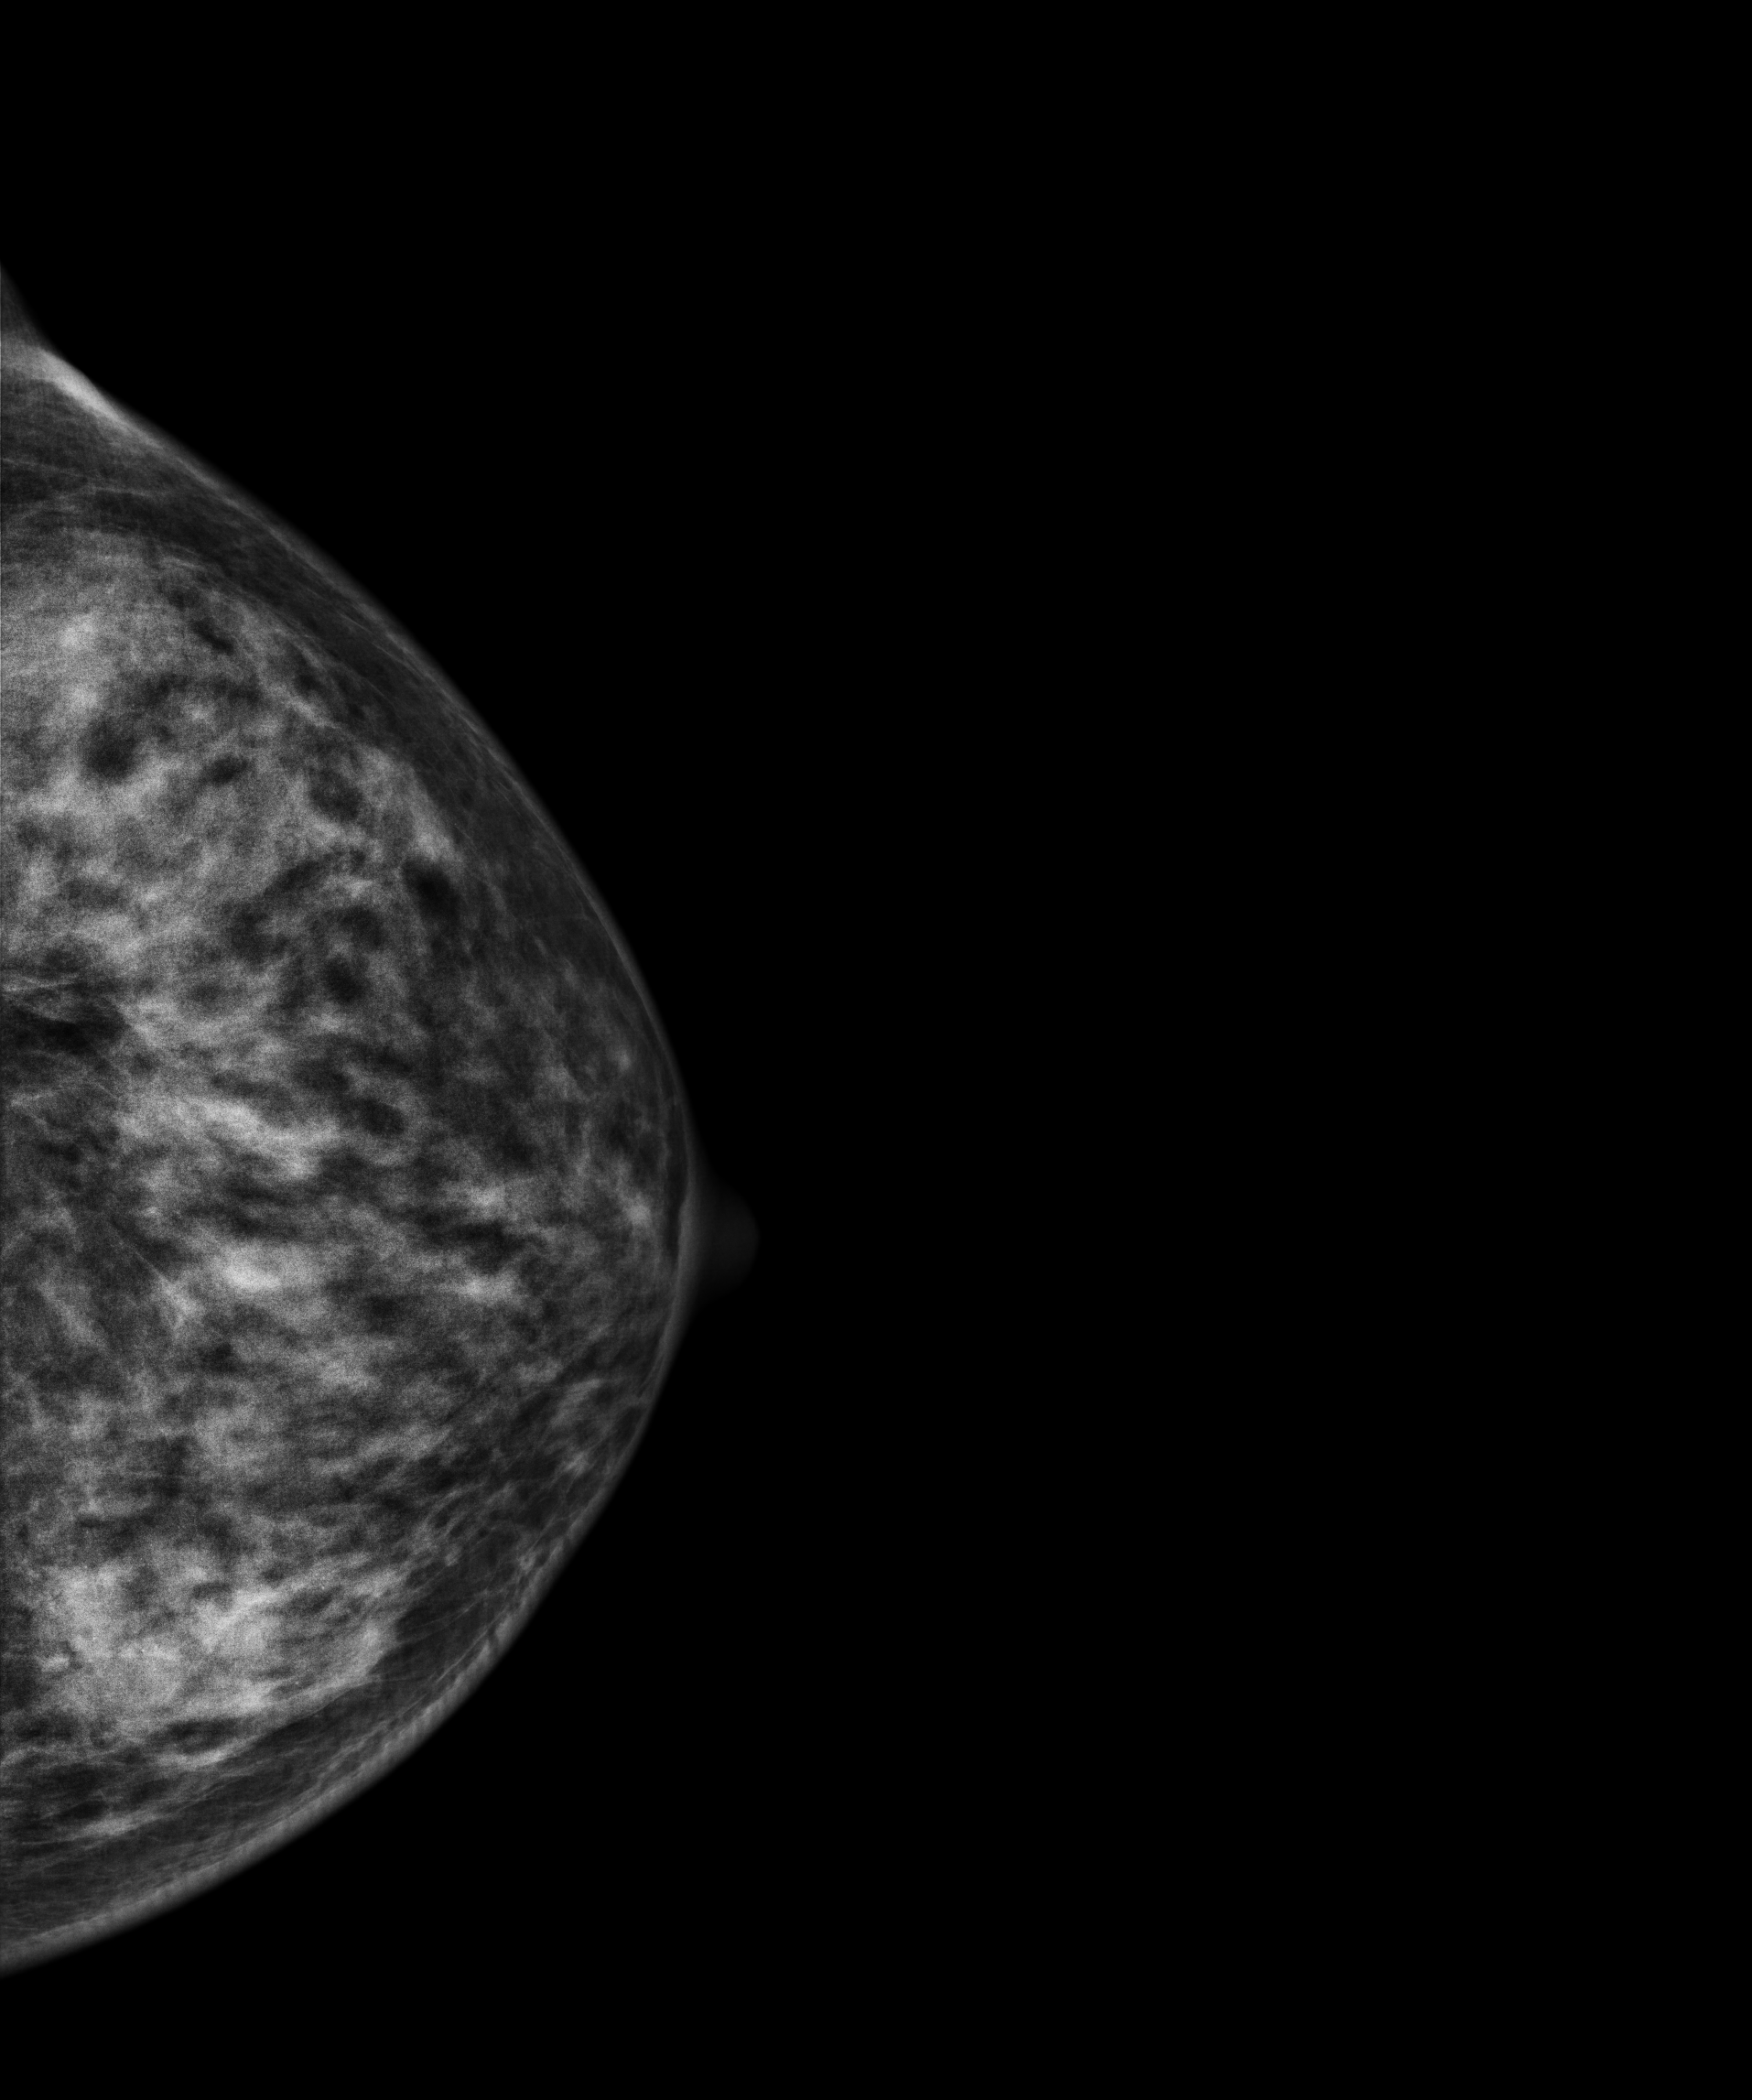
Left-breast mammogram, cranio-caudal. Patient age 48.
This breast has a mass, histologically confirmed malignant. Molecular subtype: luminal A.